Mammogram — right medio-lateral oblique. 41 y/o patient.
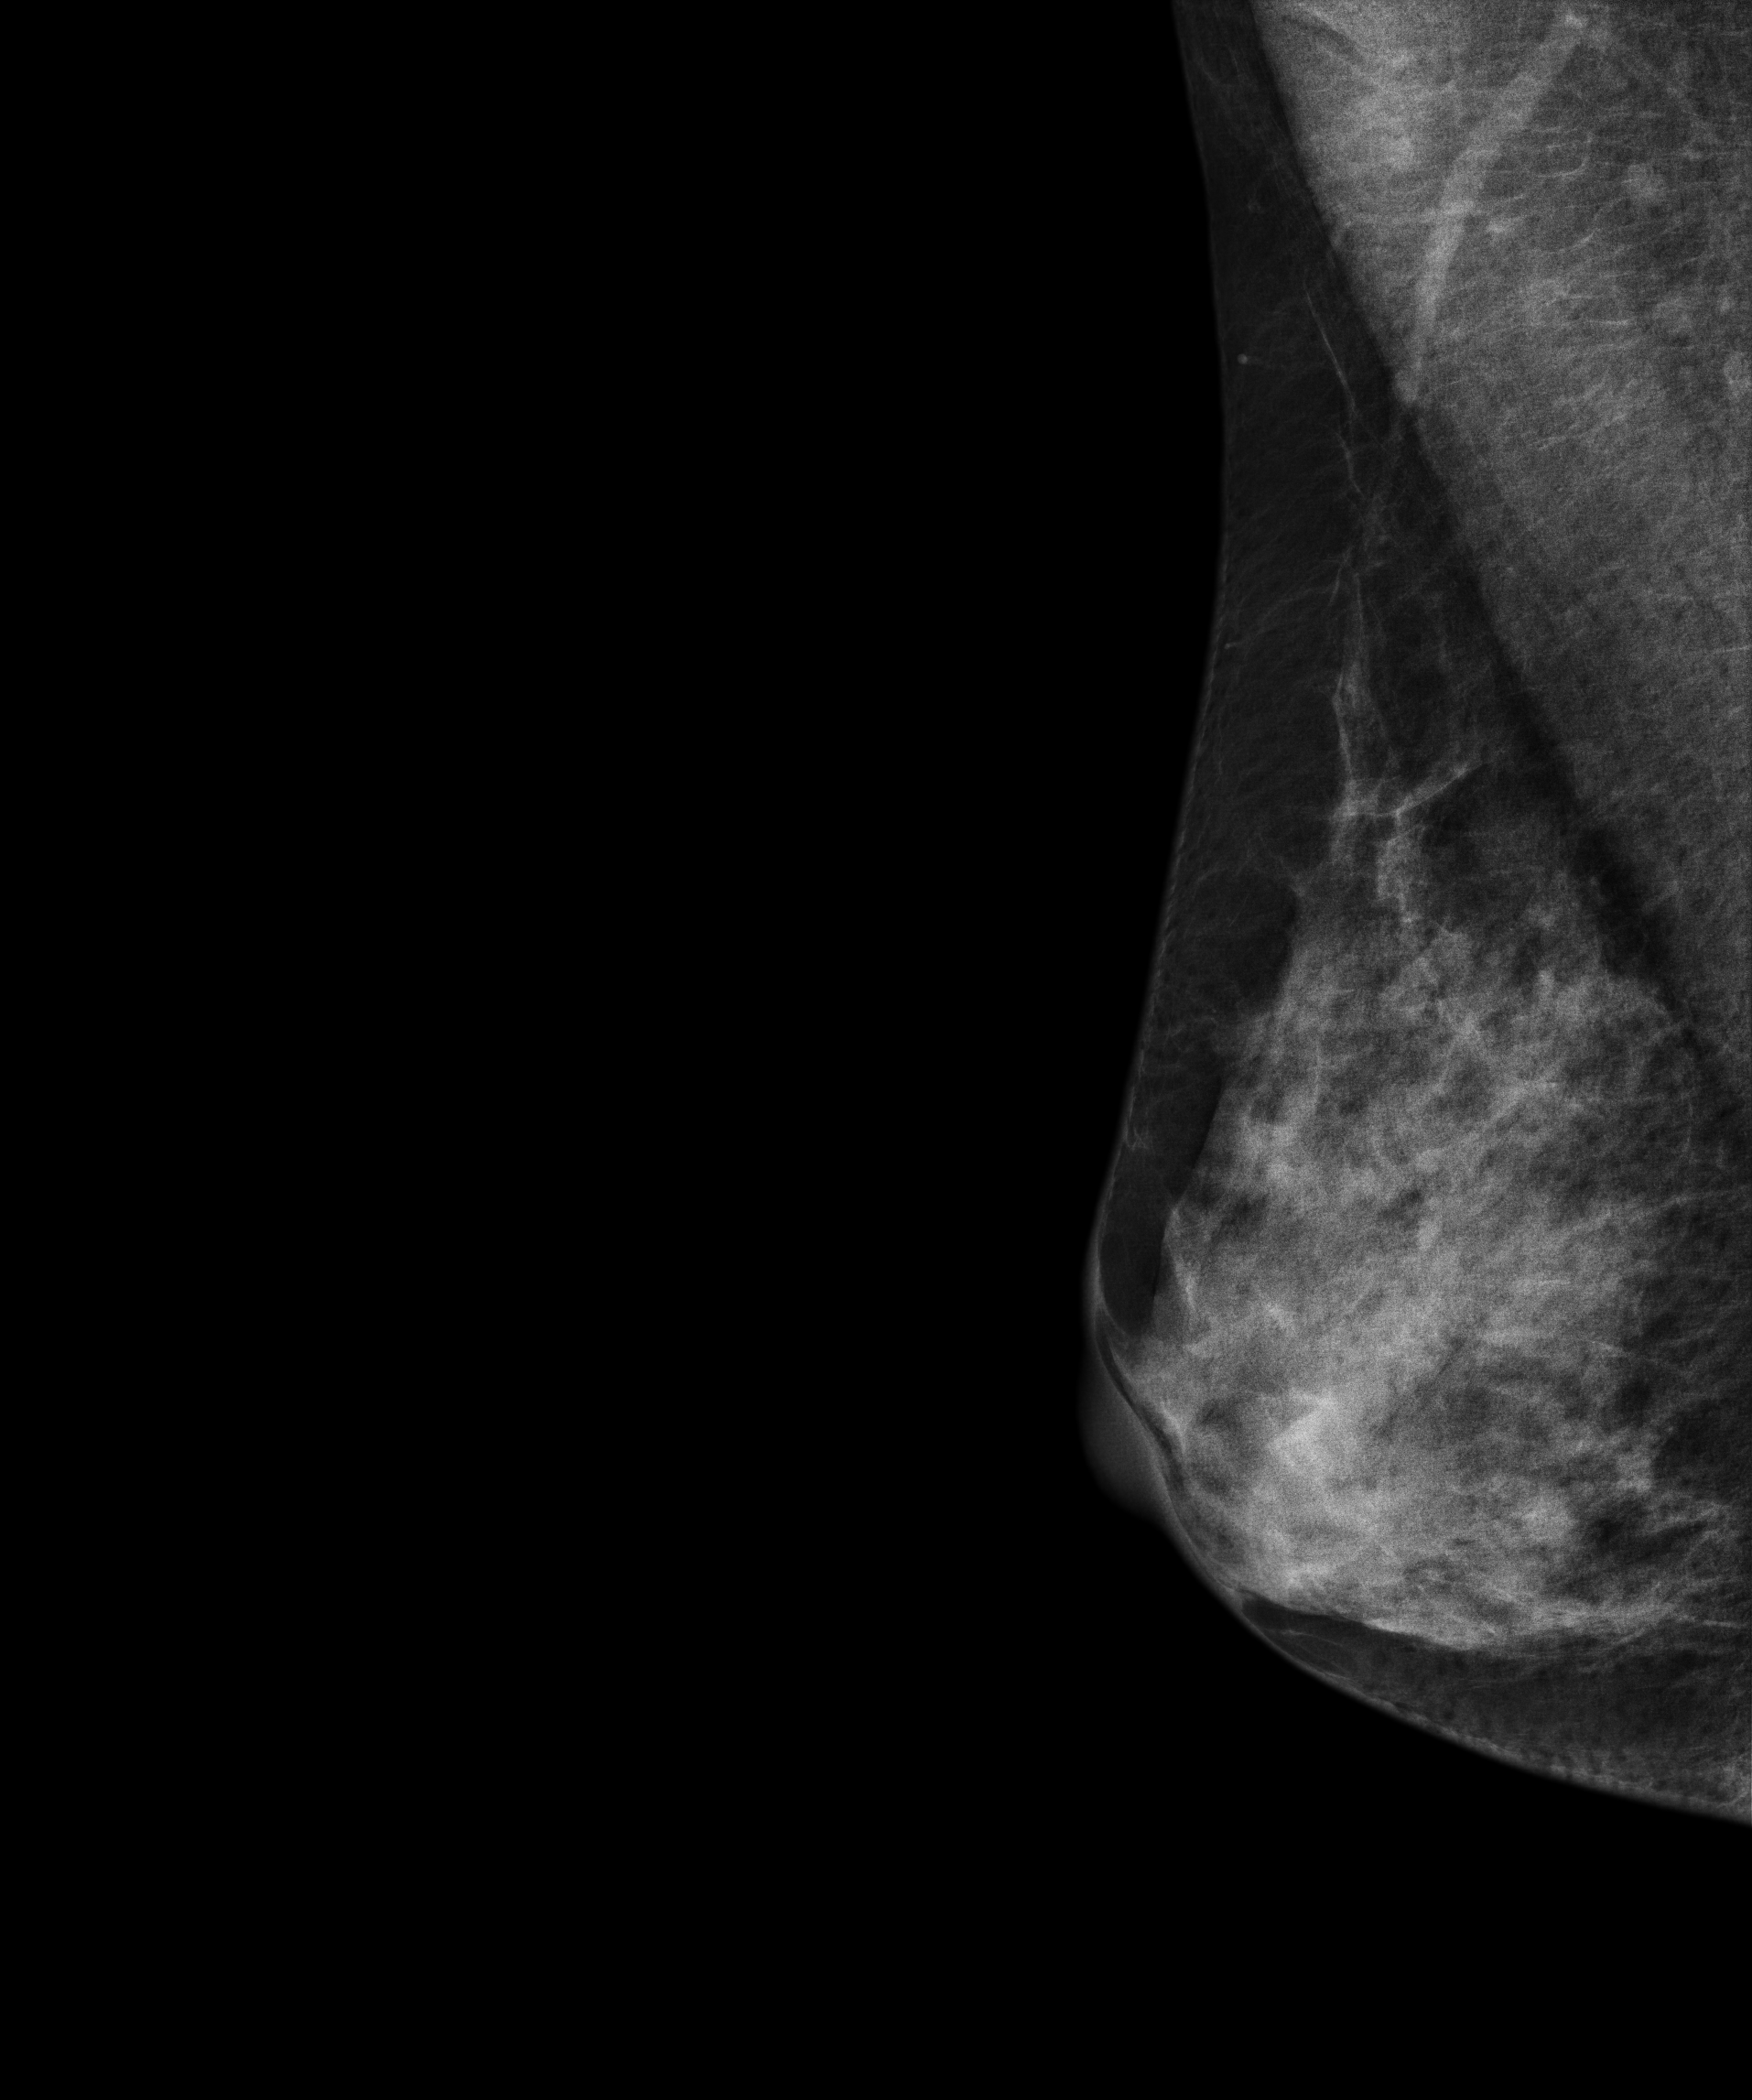
Contralateral breast — no documented abnormality on this side.